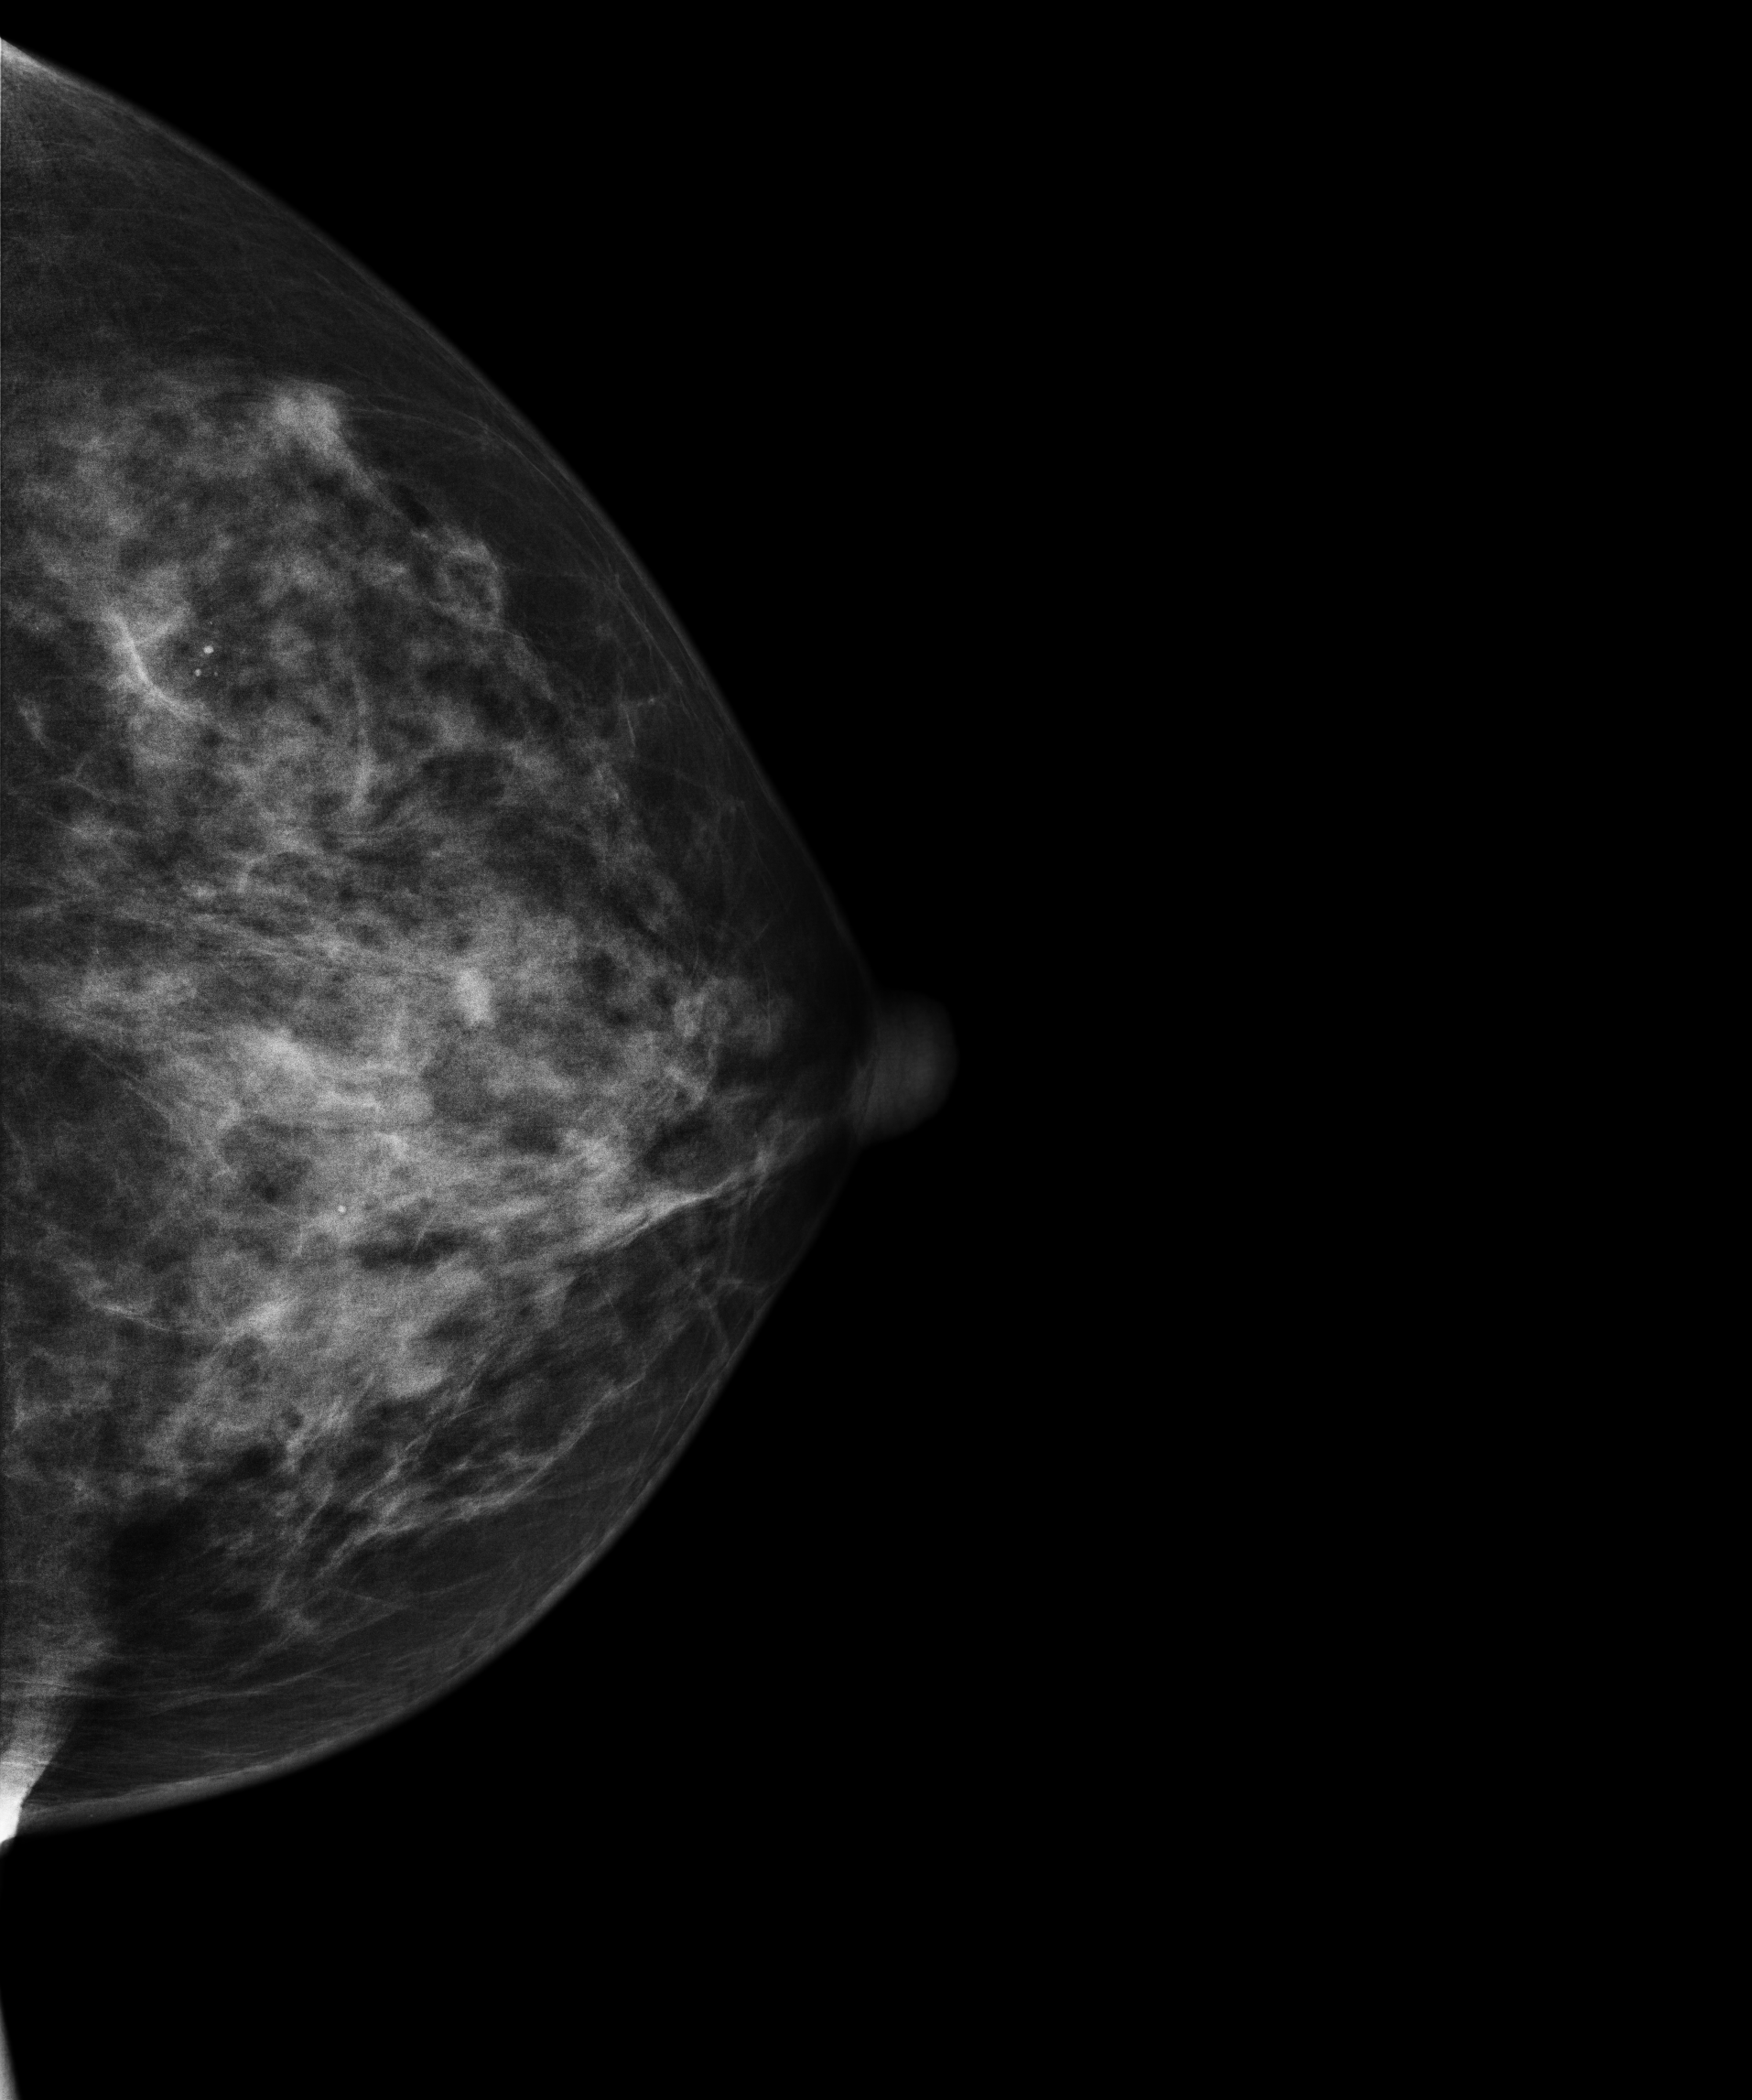
Digital mammography. Left breast, cranio-caudal projection. Patient age 45.
Contralateral breast — no documented abnormality on this side.